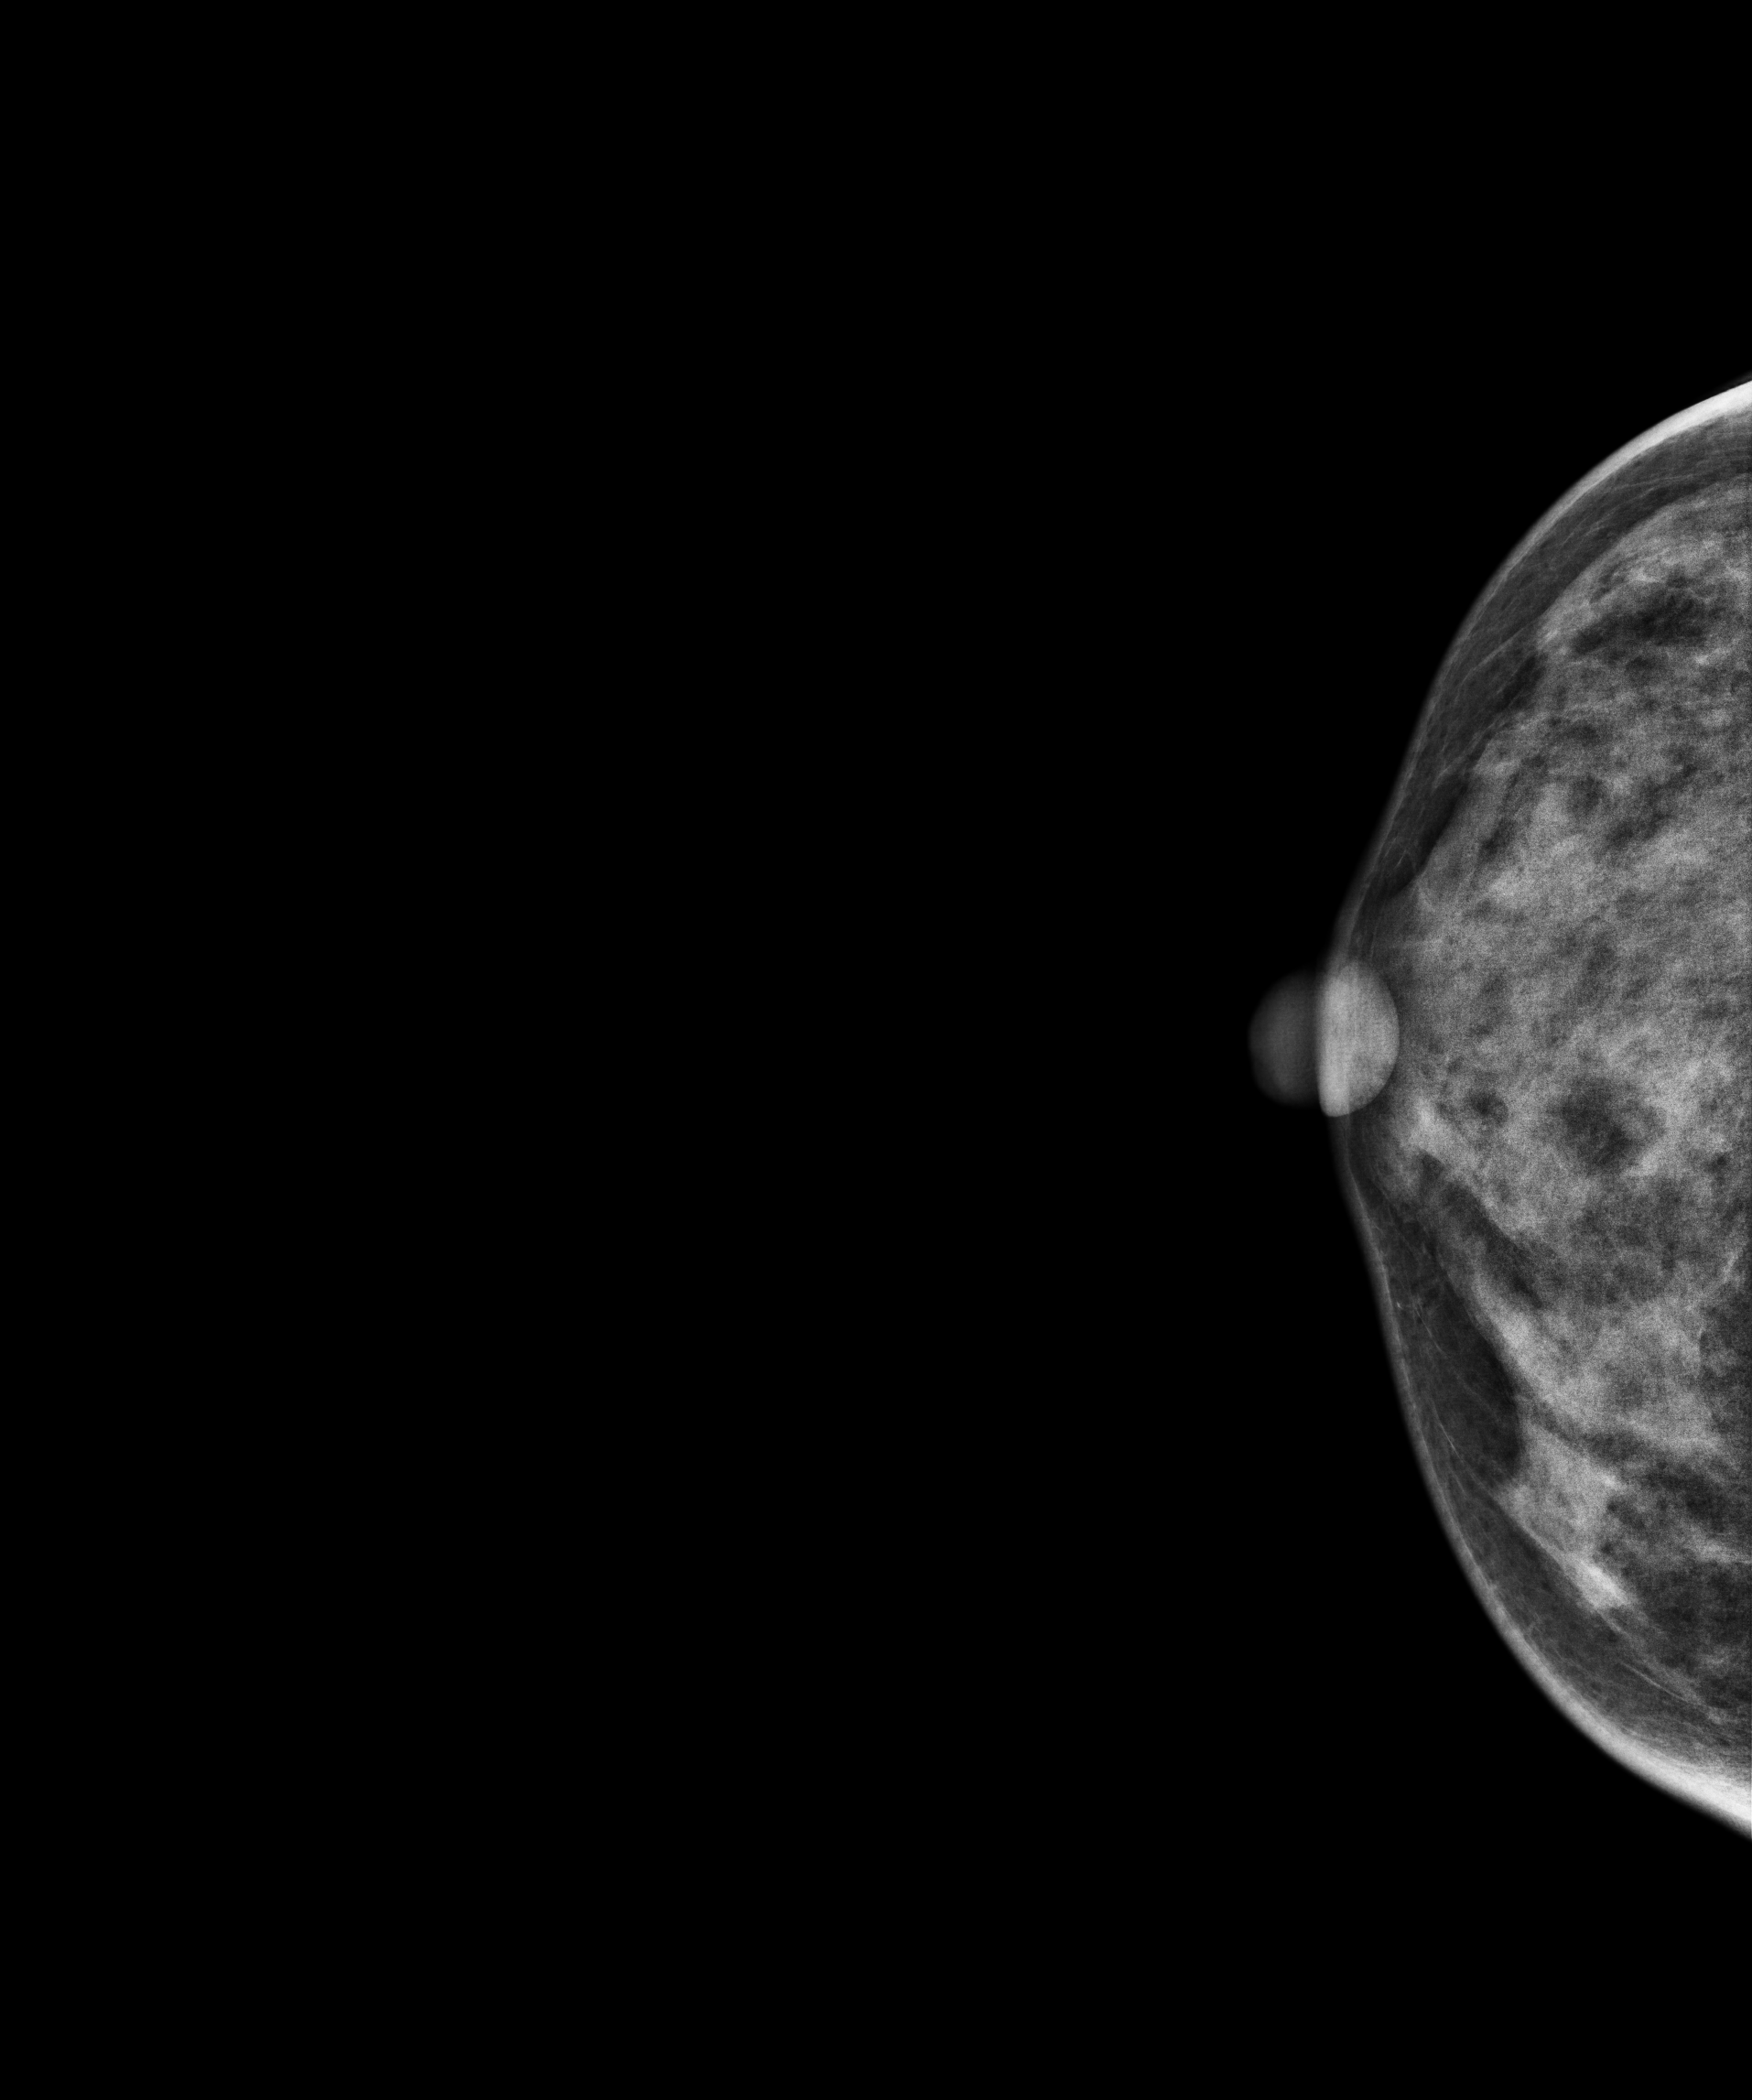
Cranio-caudal mammogram of the right breast. 45-year-old patient.
Contralateral breast — no documented abnormality on this side.